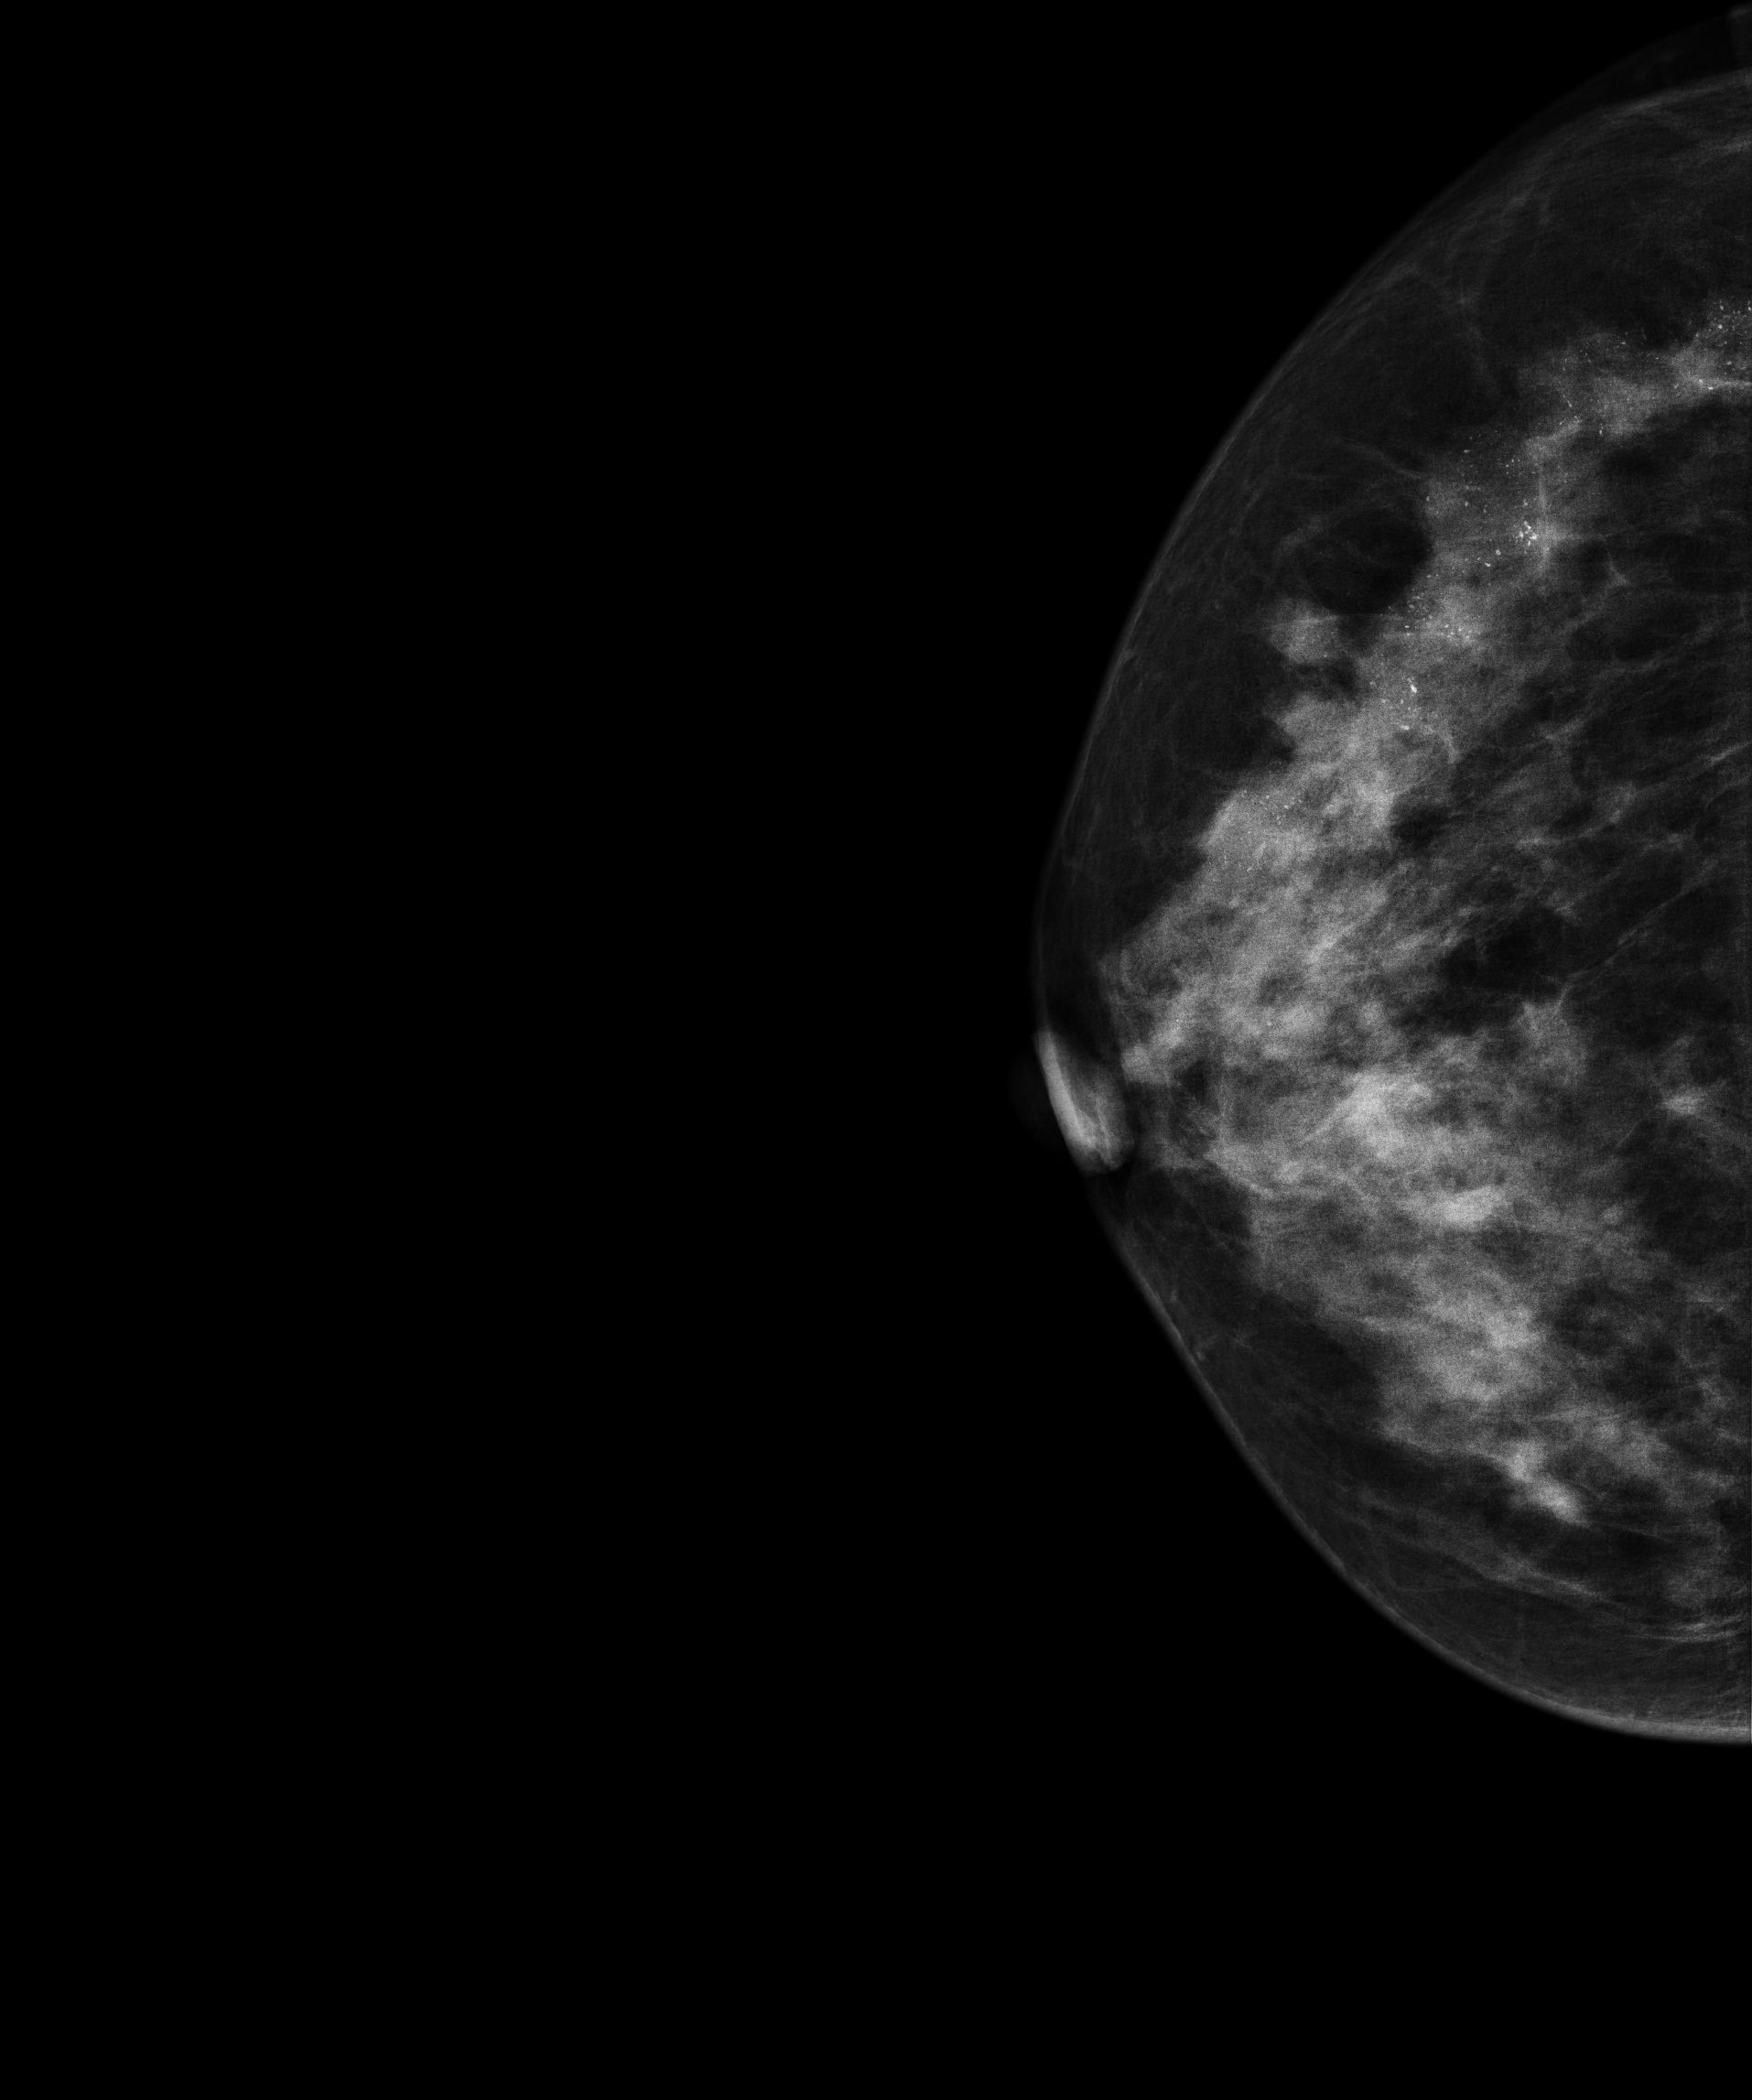
Right-breast mammogram, CC. 51 y/o patient.
This breast has a mass and calcifications, biopsy-proven malignant.